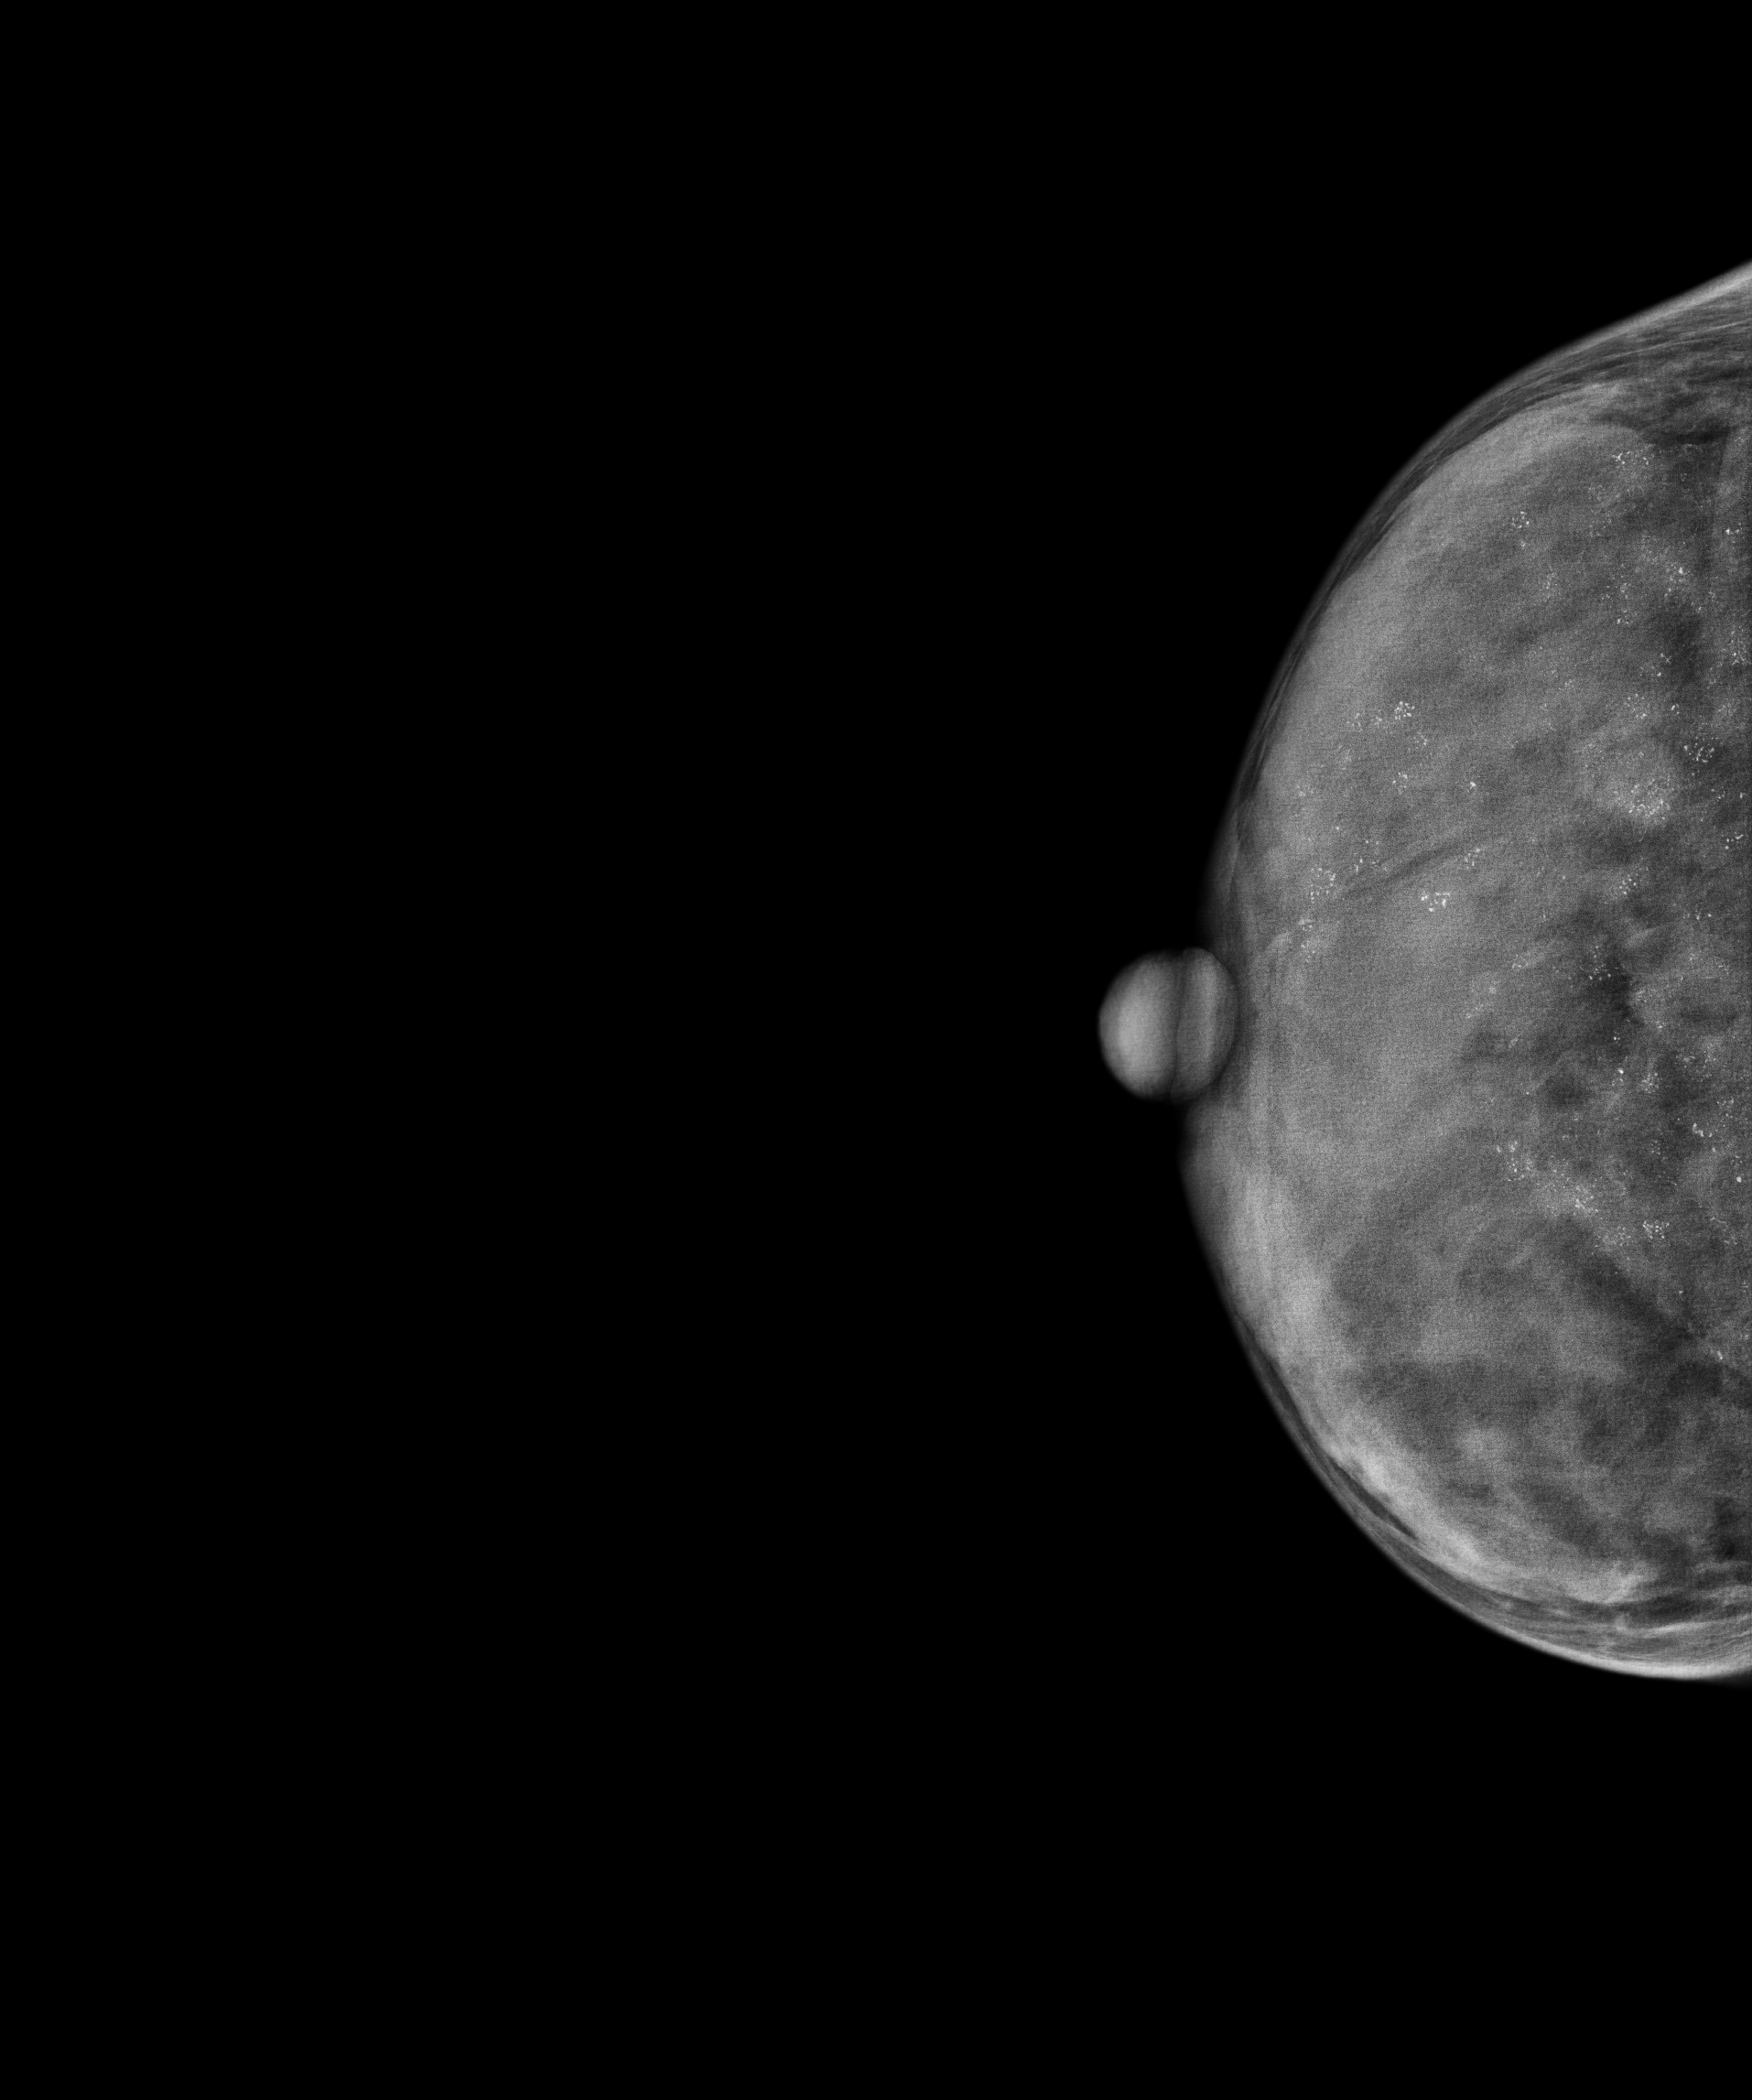
Mammogram, right breast, CC view. 32 y/o patient.
This breast has calcifications, pathology-confirmed malignant. Molecular subtype: luminal B.